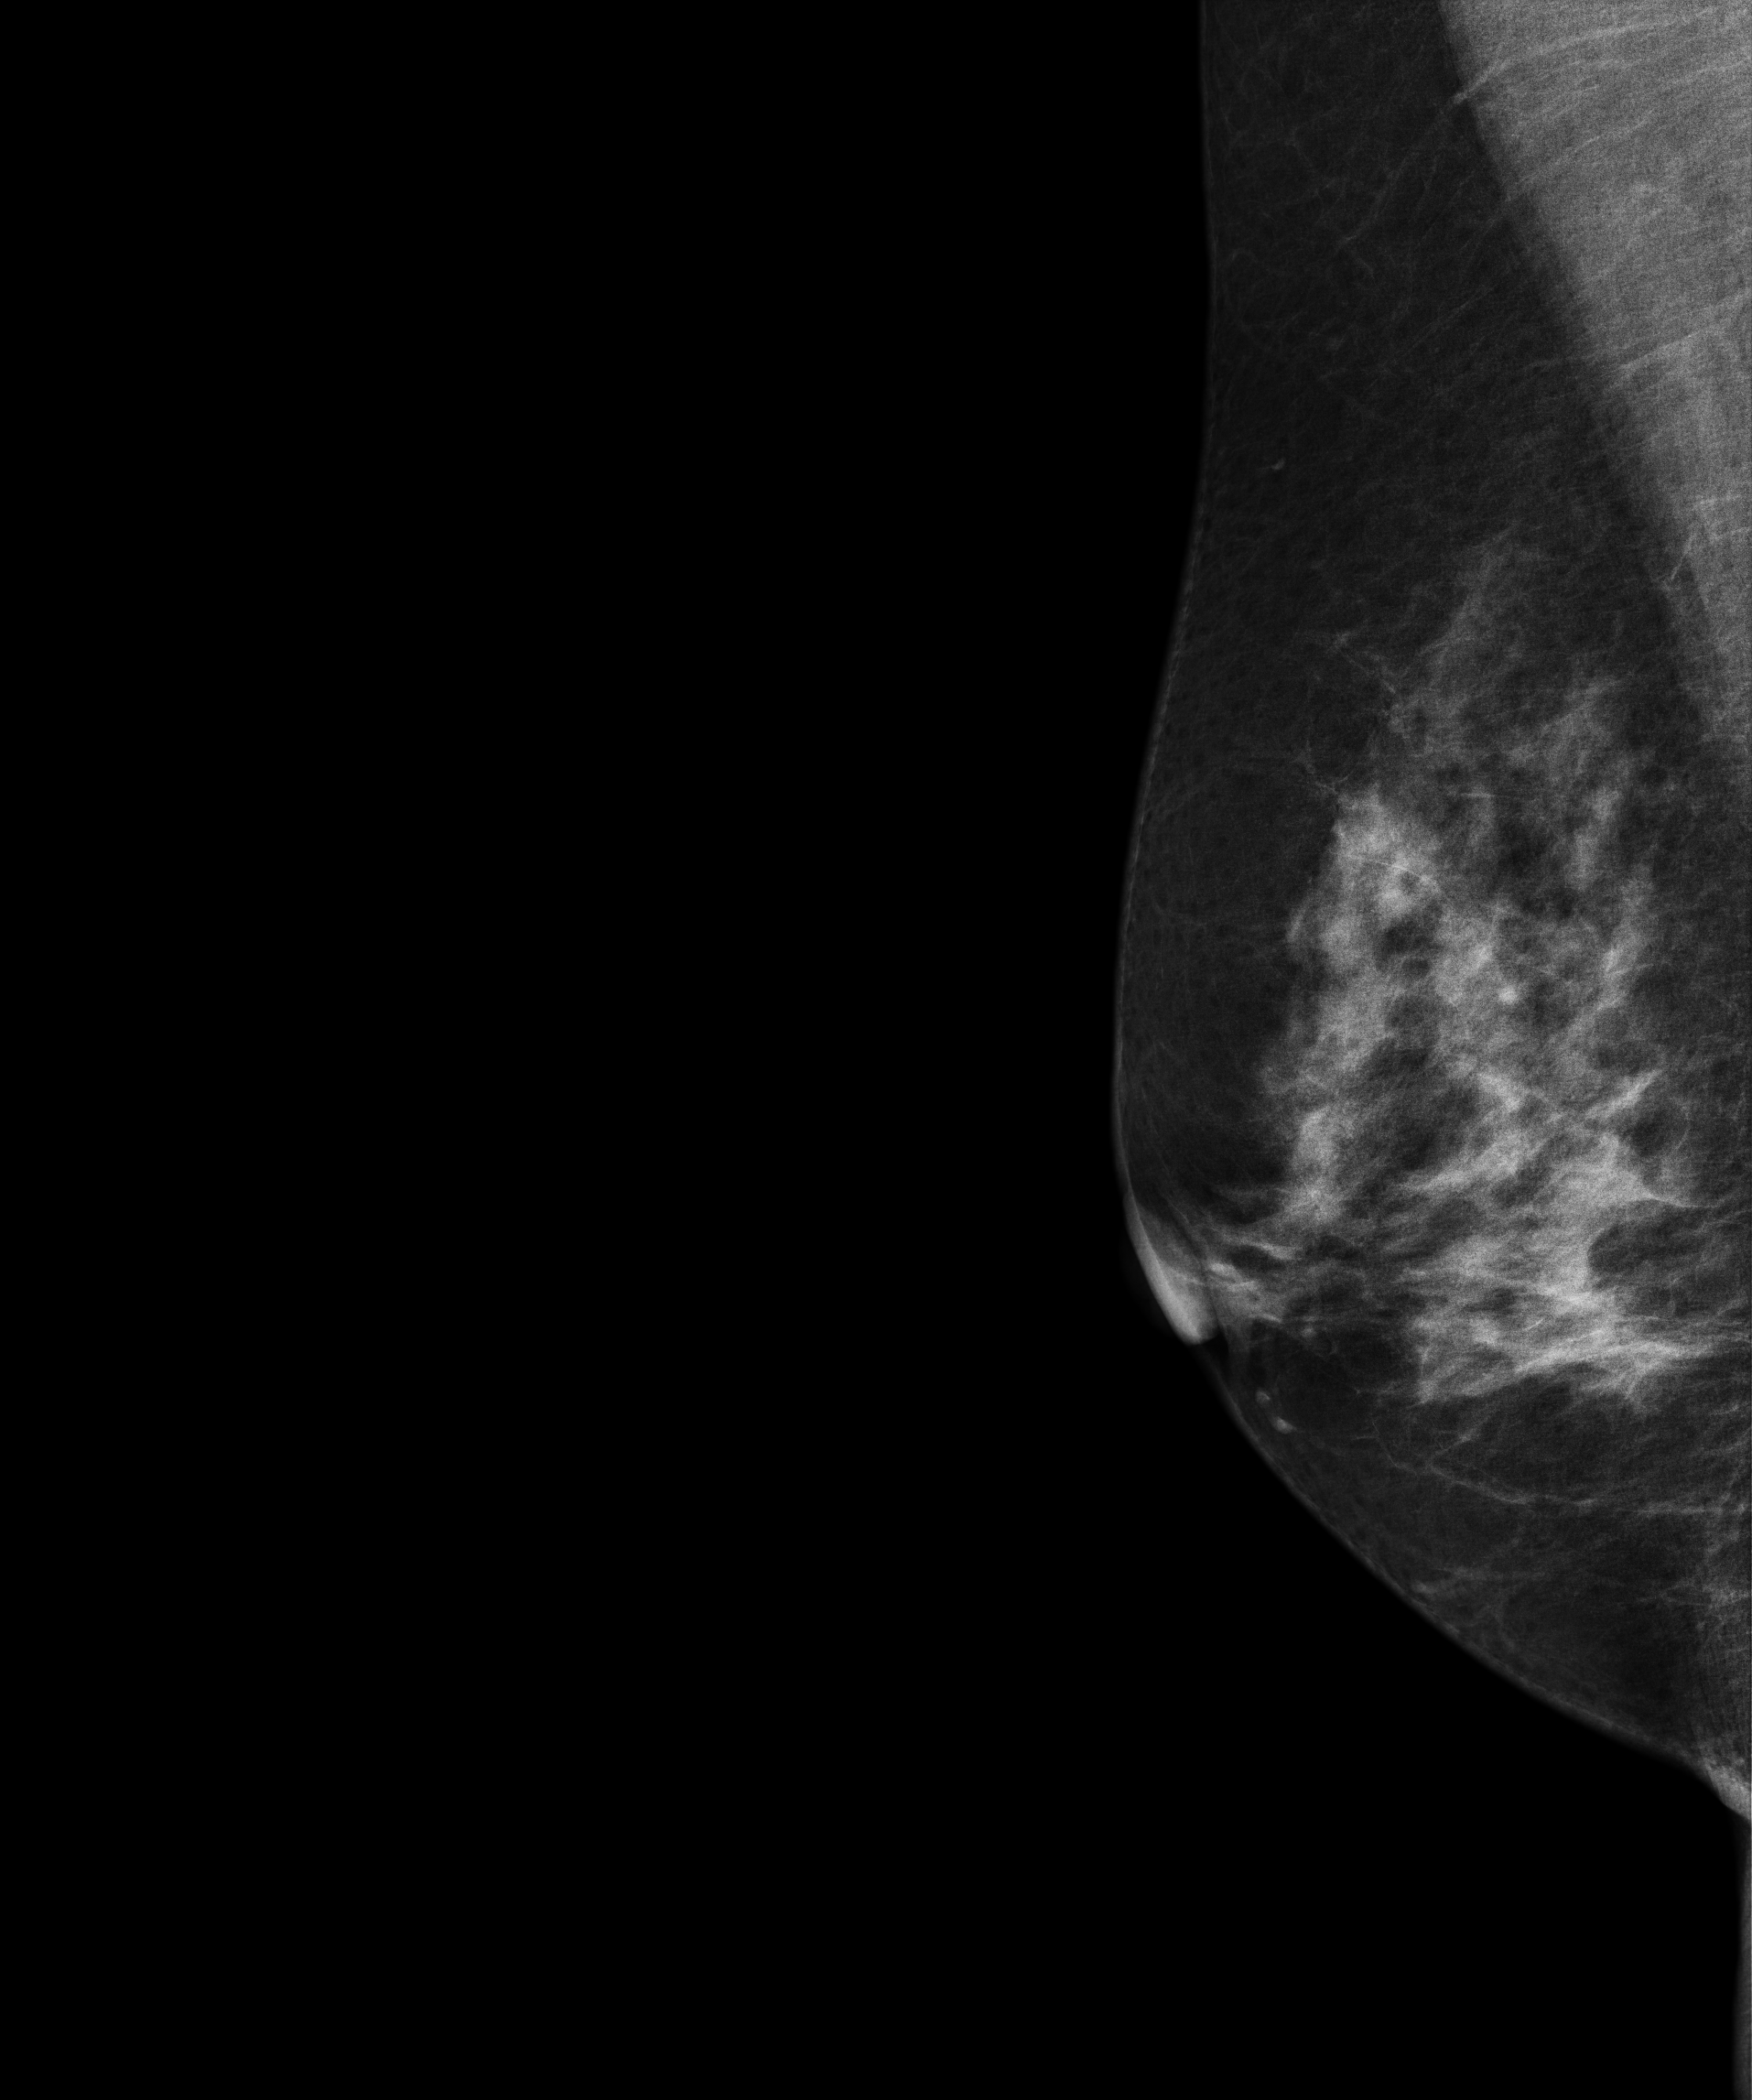
Right-breast mammogram, MLO. 63 y/o patient.
Contralateral breast — no documented abnormality on this side.